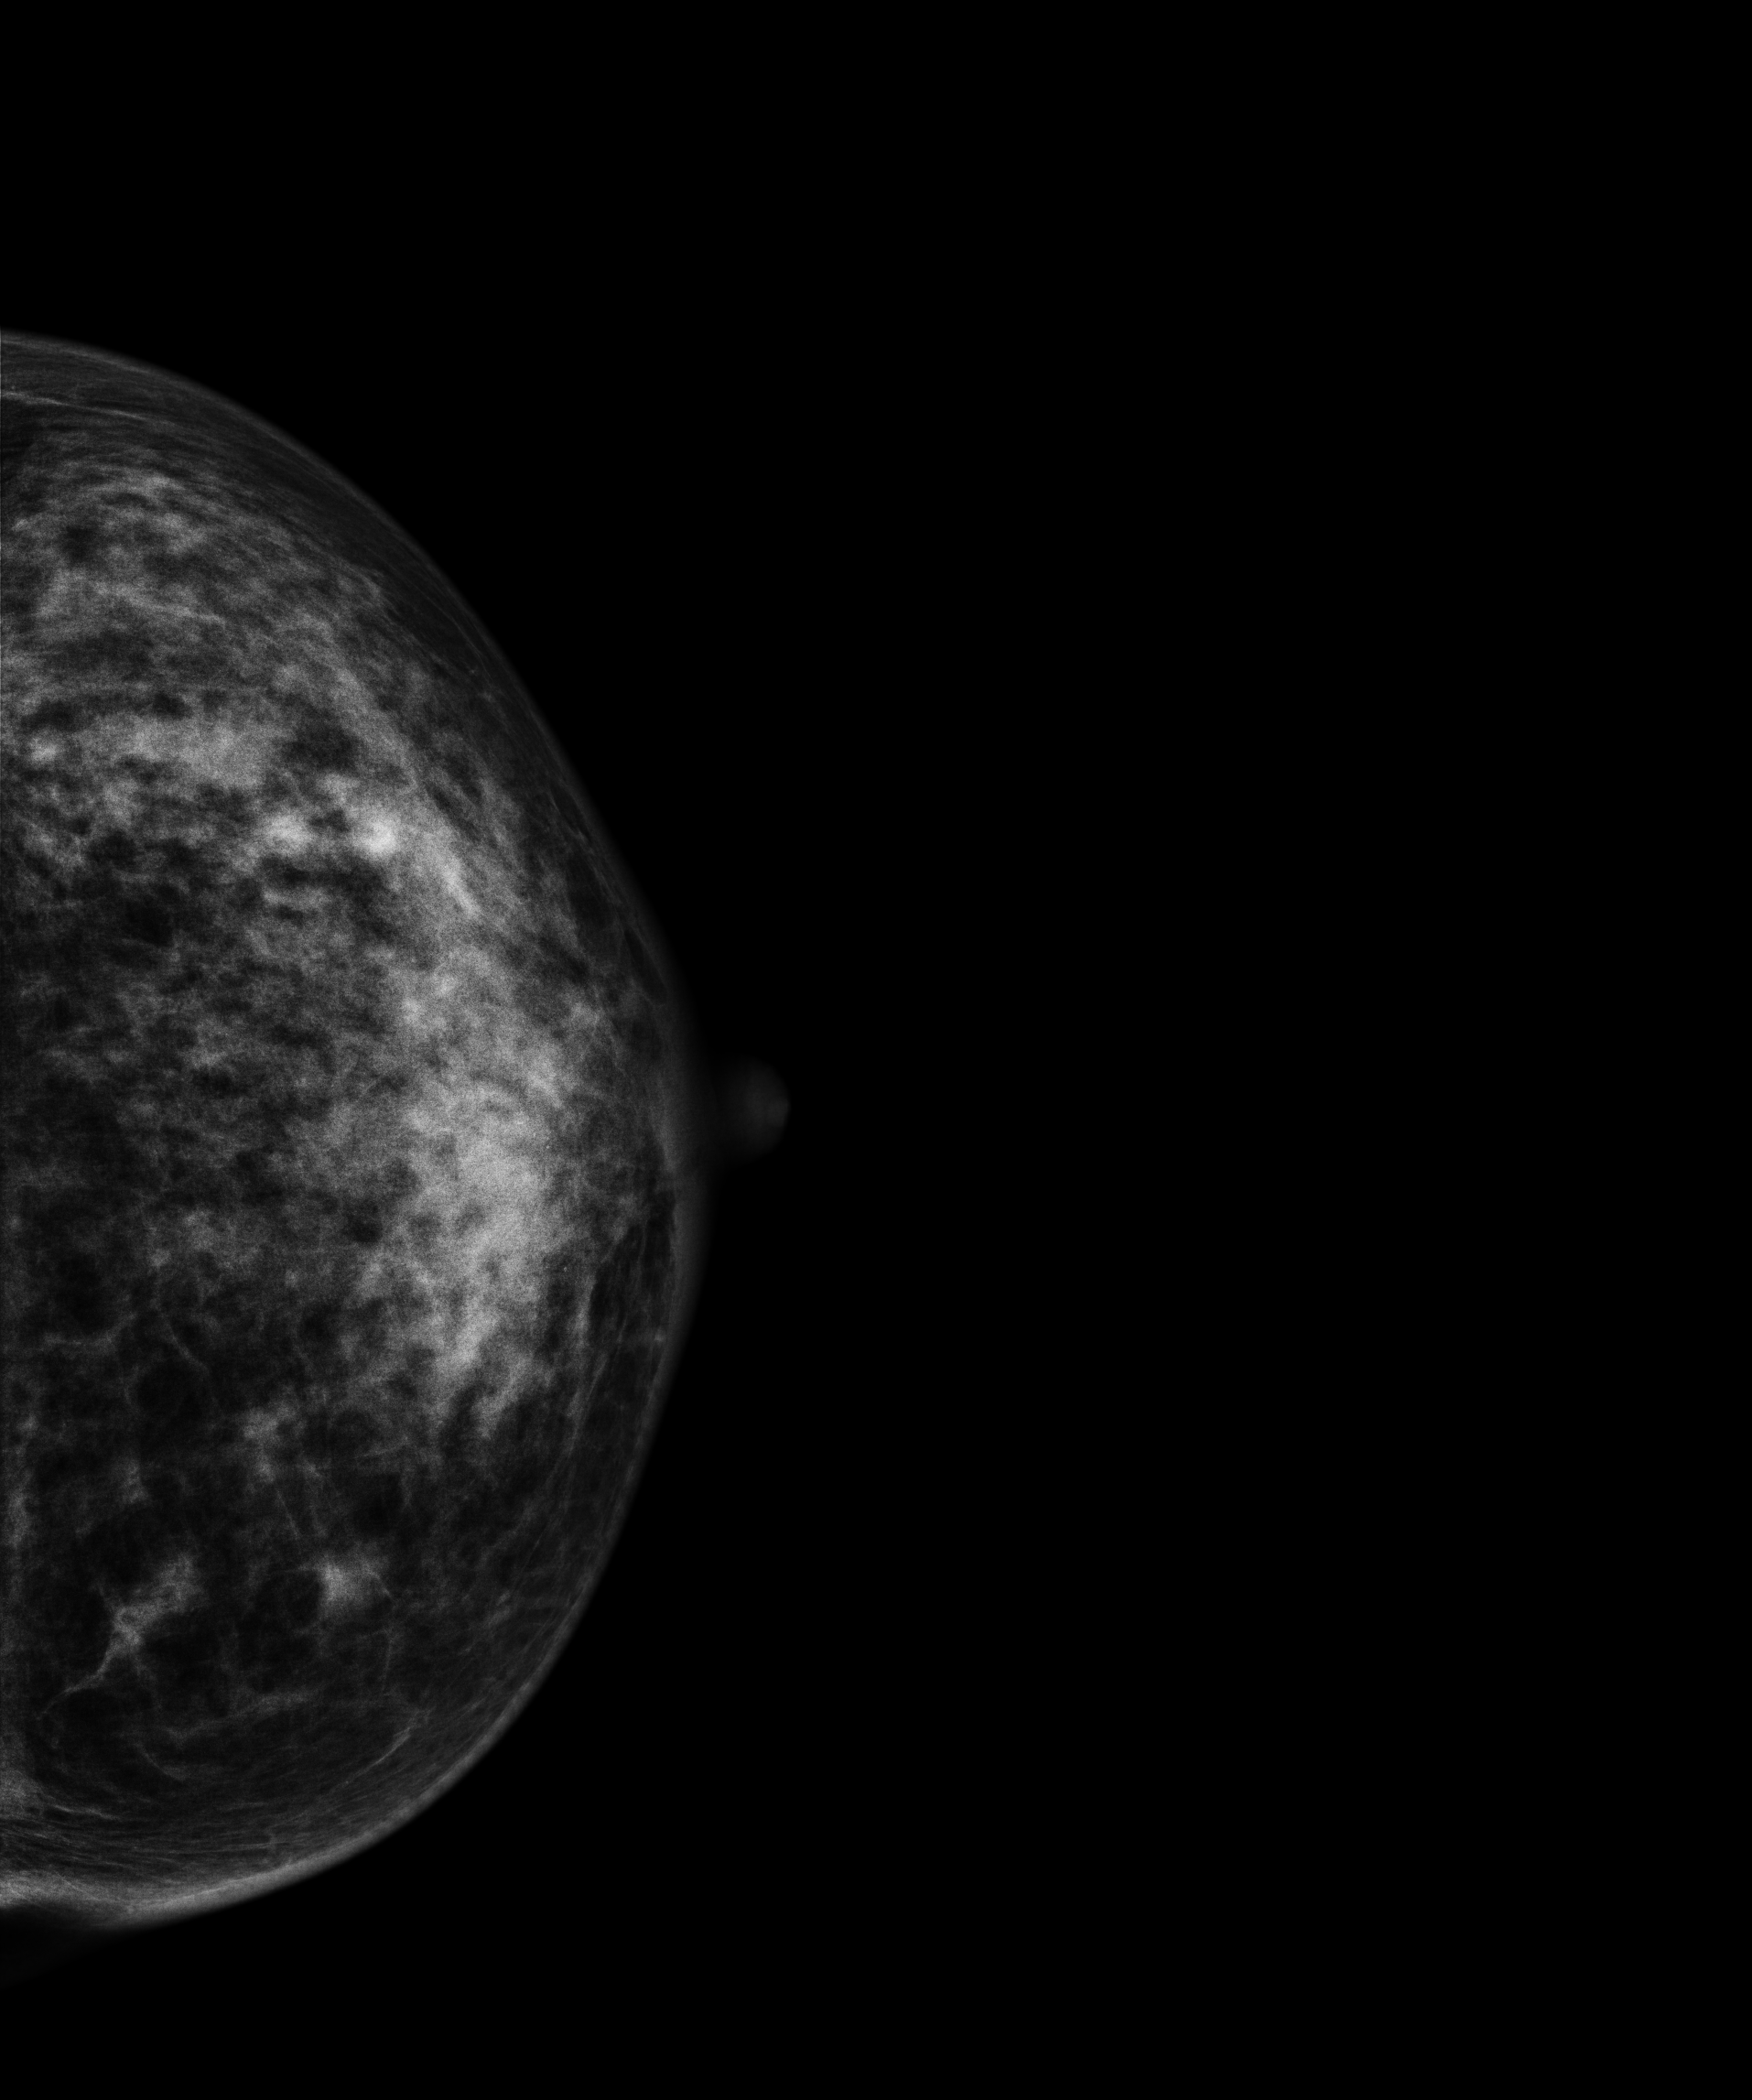
Mammogram — left CC. Patient age 38.
This breast has a mass, biopsy-confirmed malignant.